MLO mammogram of the right breast. 52 y/o patient.
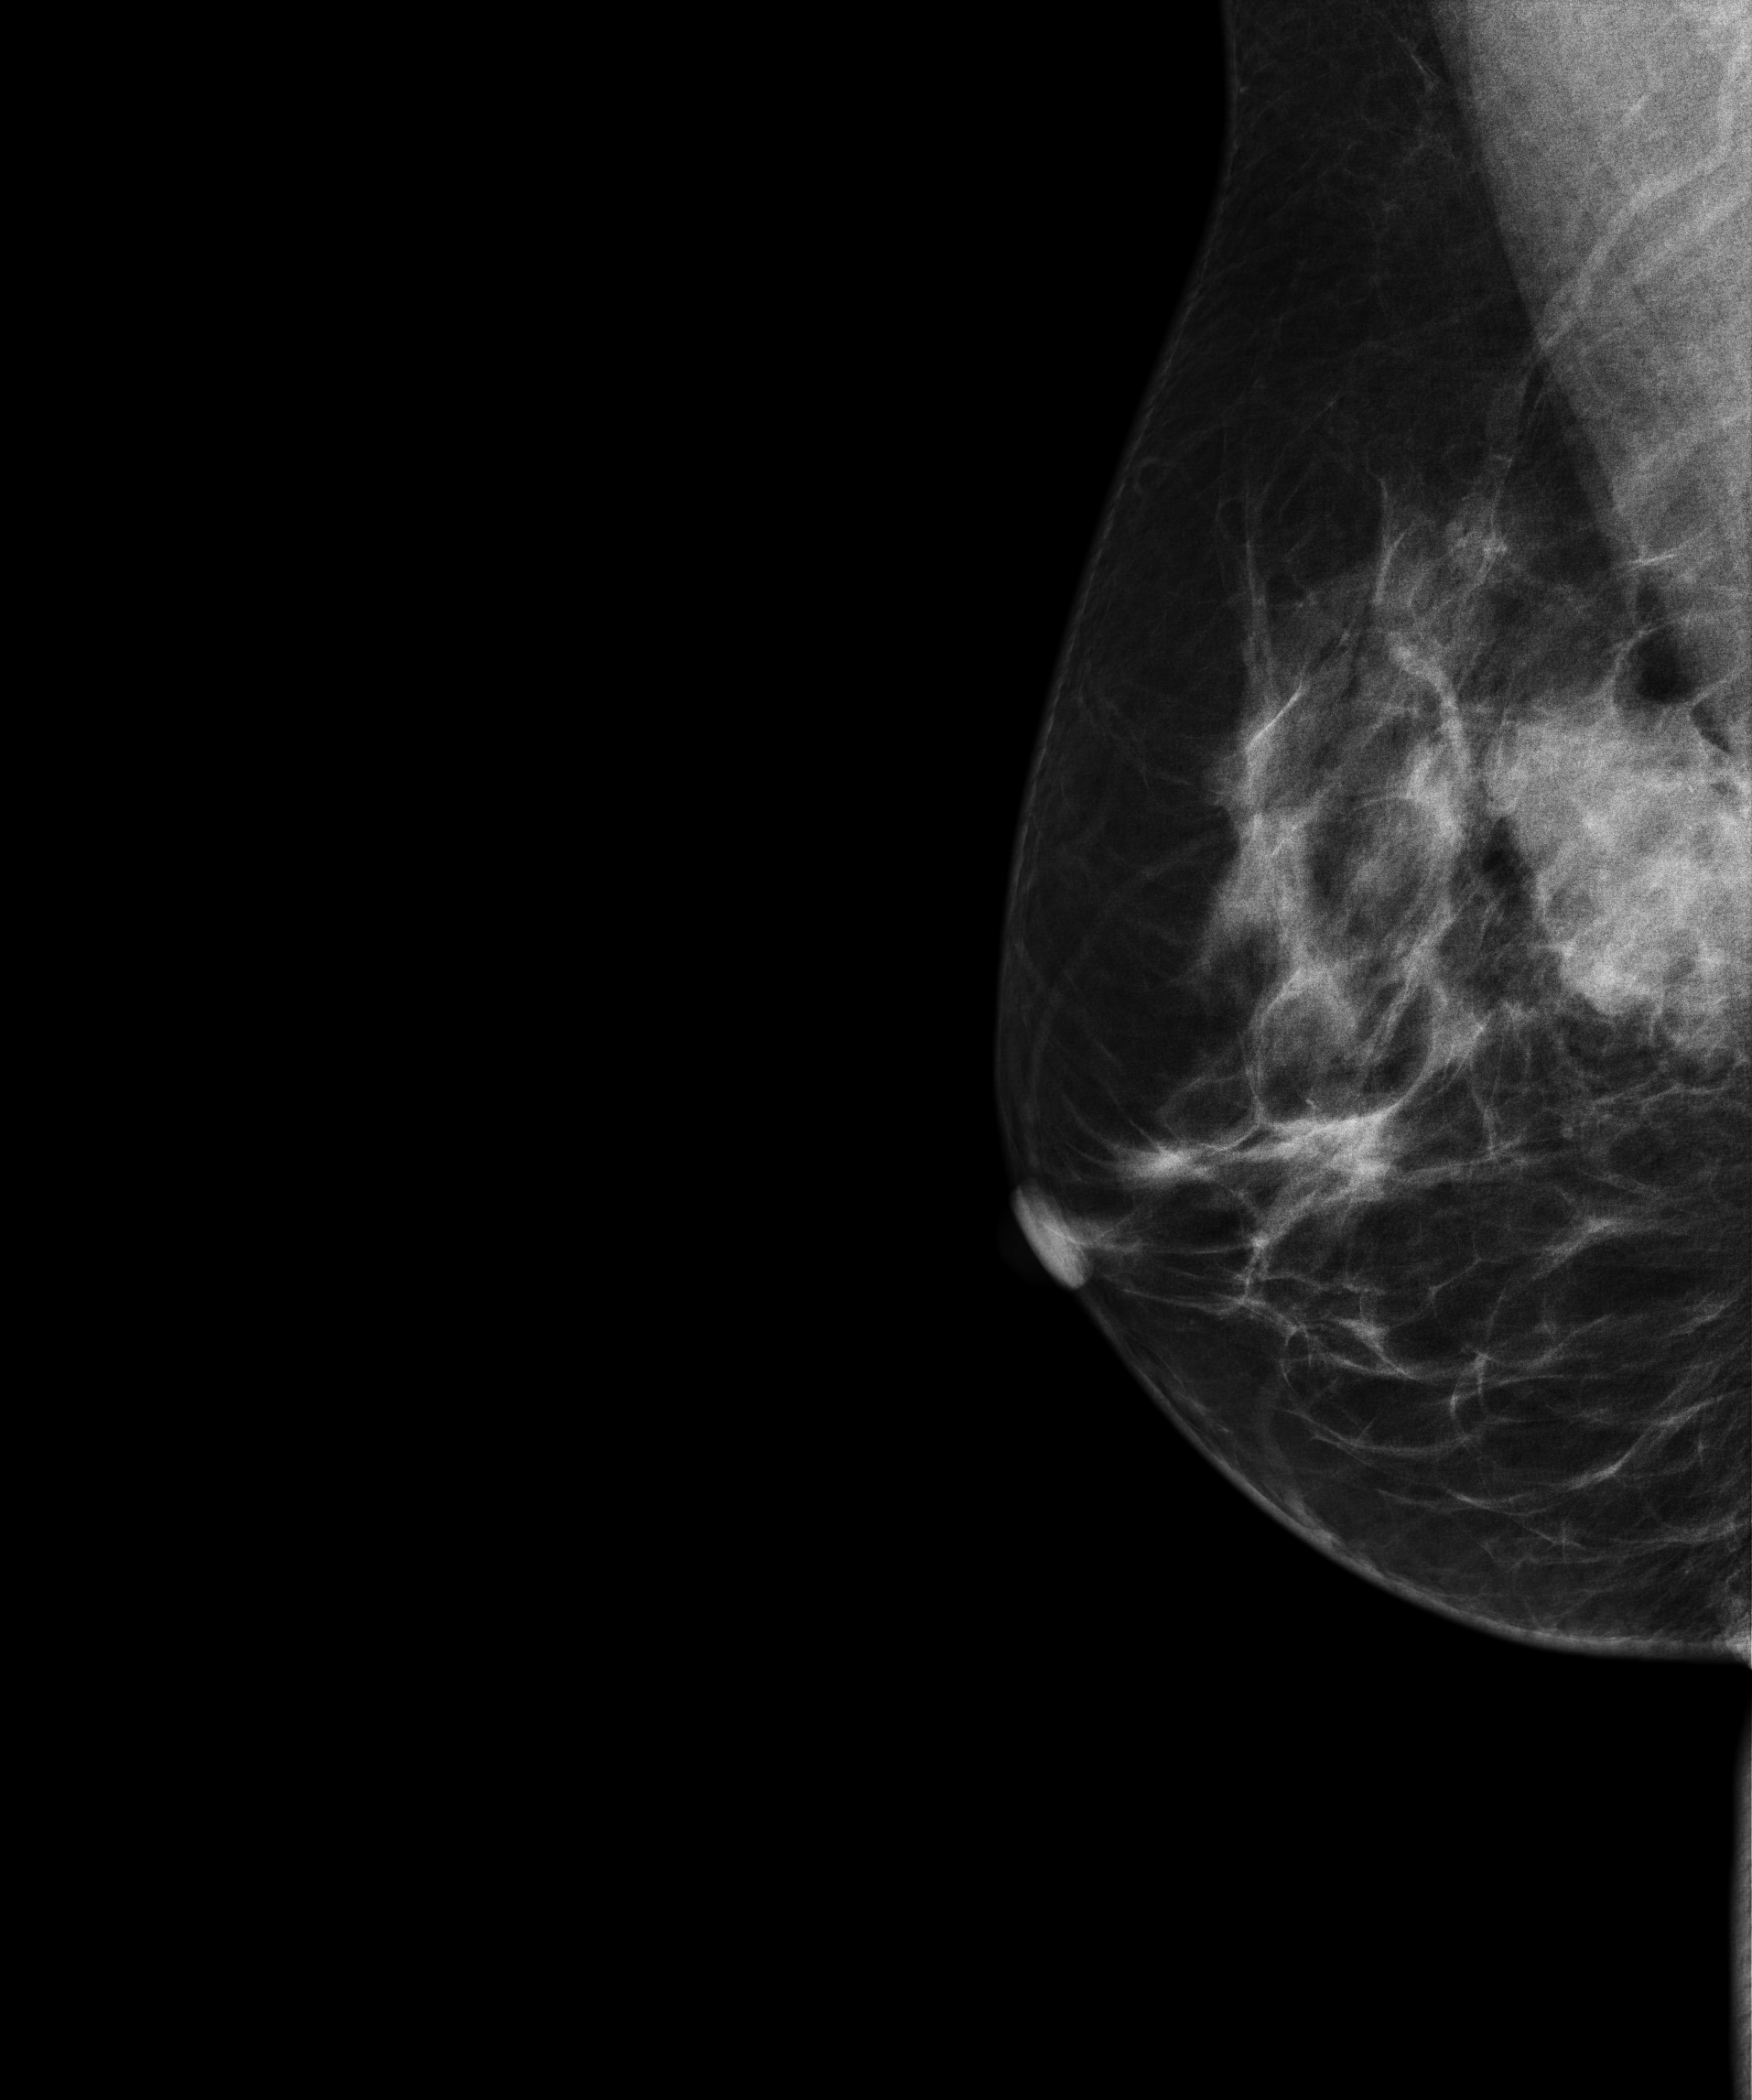
This breast has a mass, pathology-confirmed malignant. Molecular subtype: triple-negative.